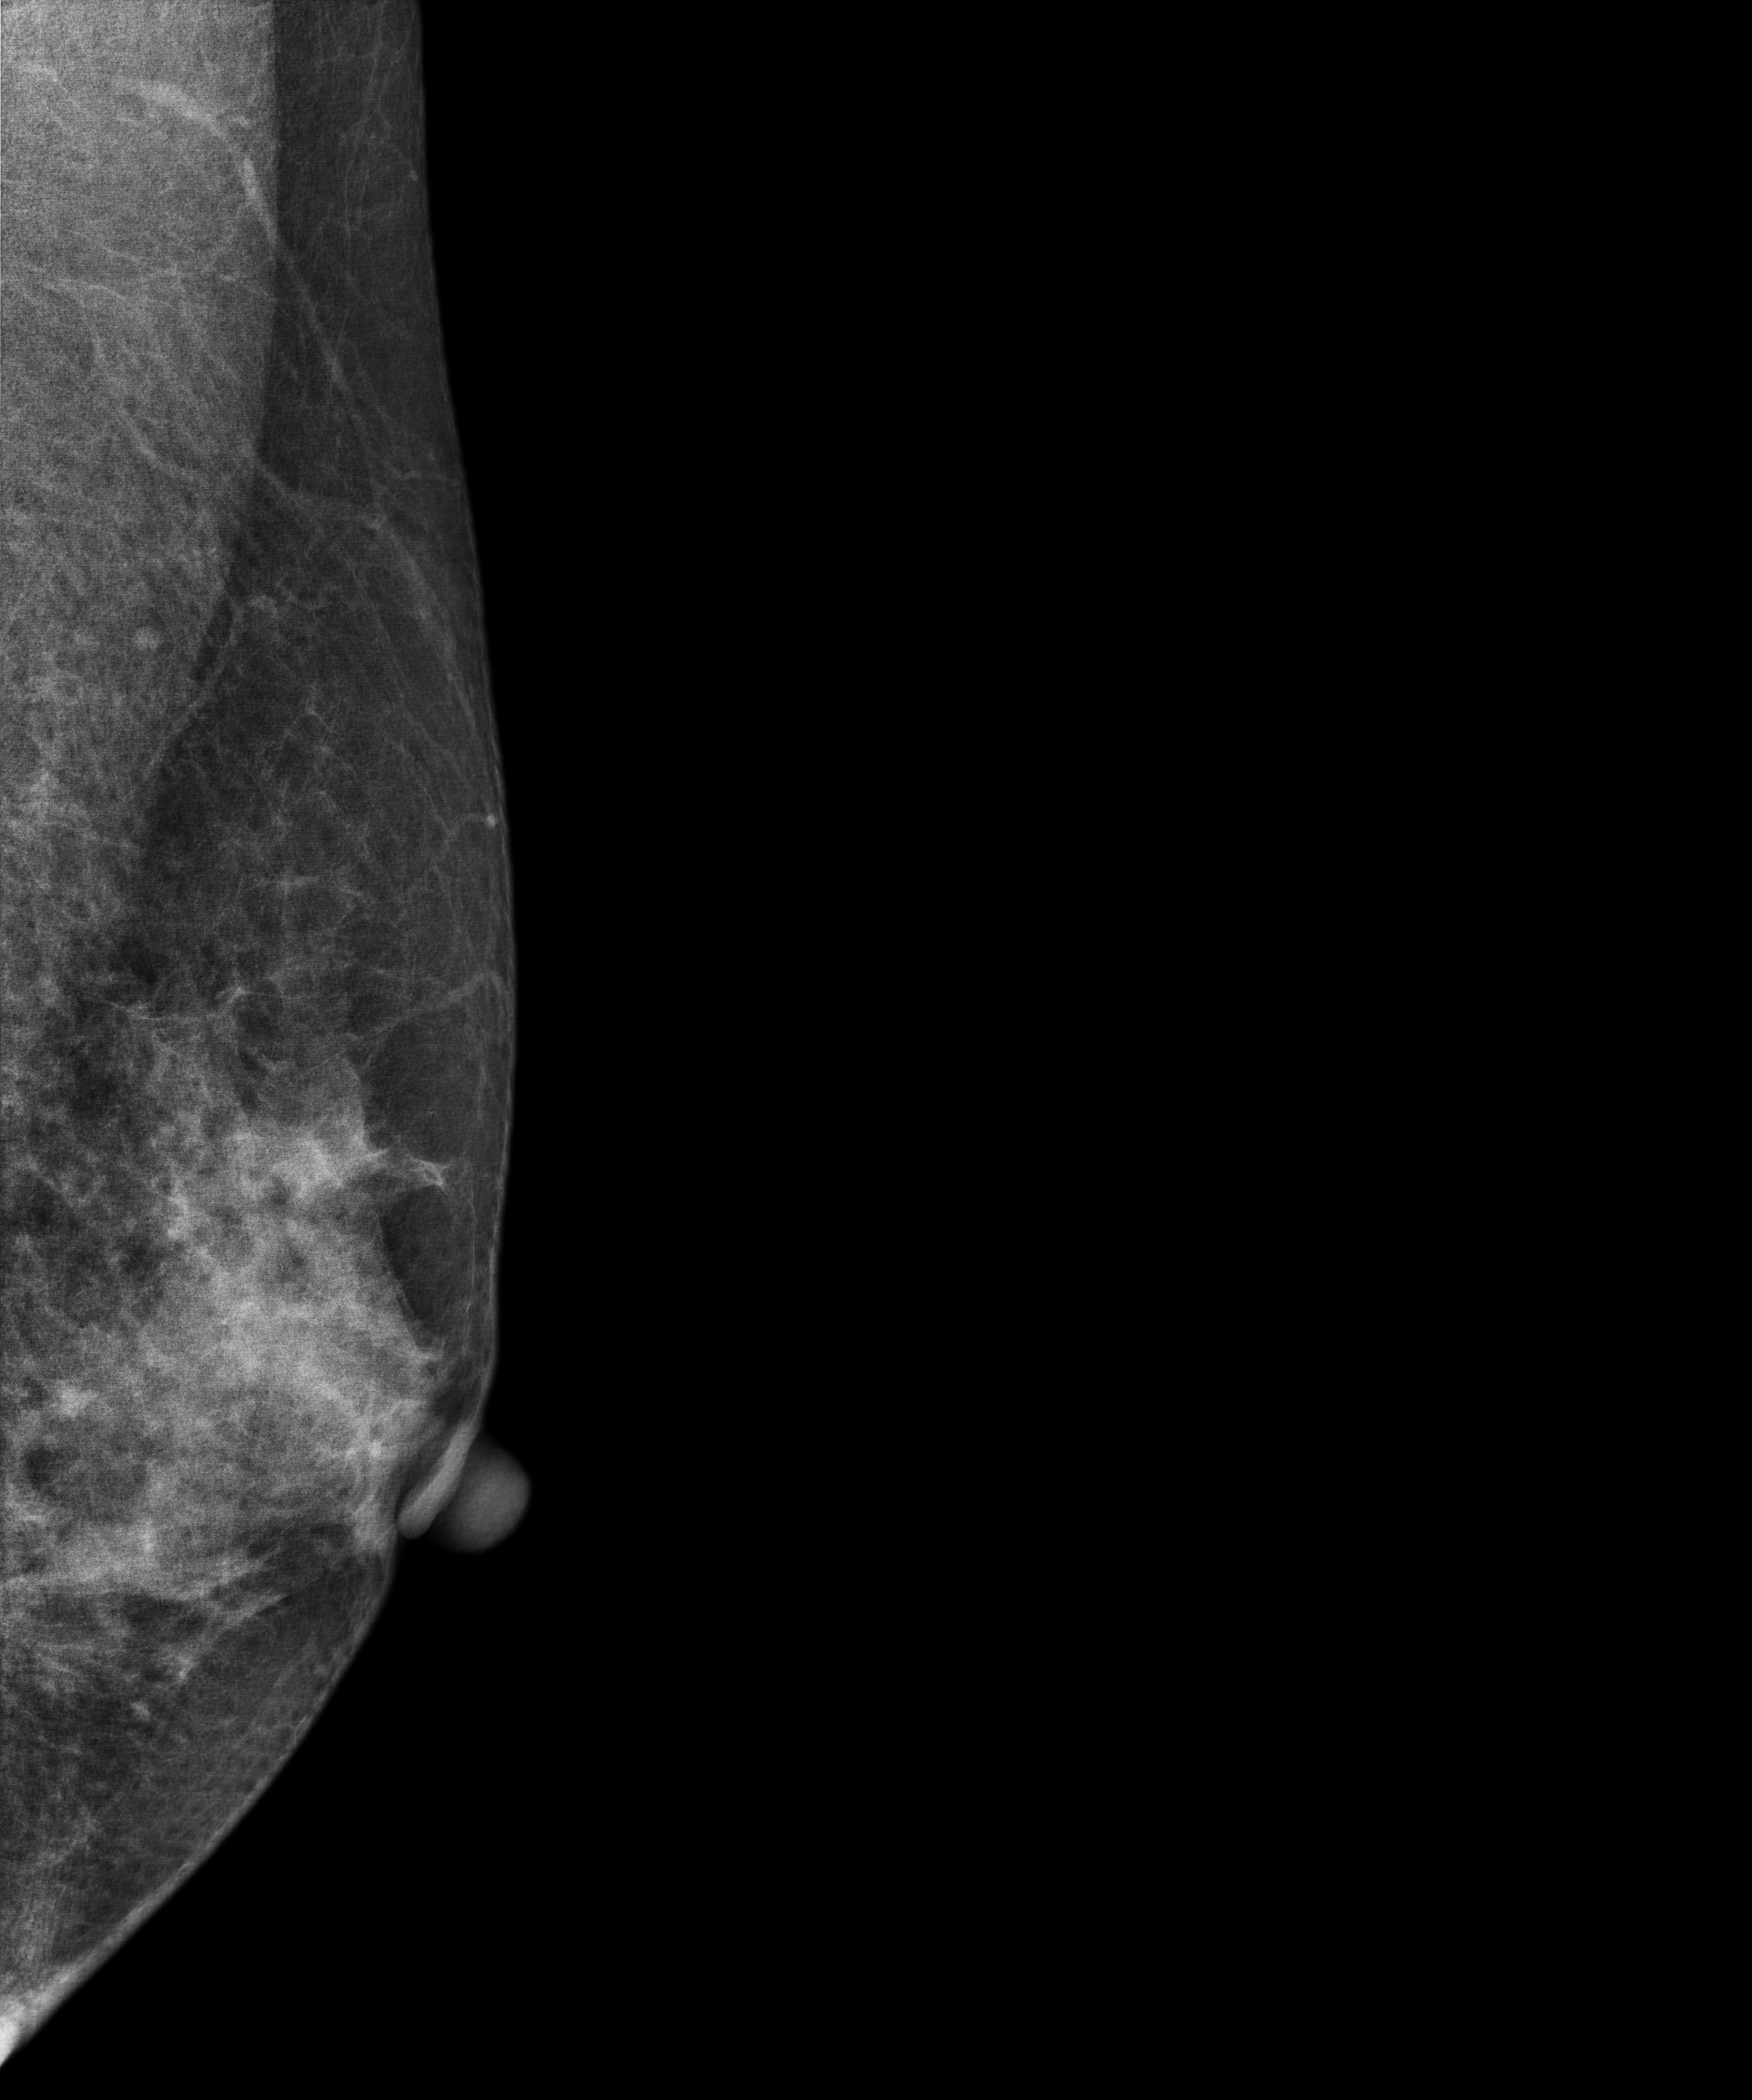
Left-breast mammogram, MLO. 51 y/o patient.
Contralateral breast — no documented abnormality on this side.